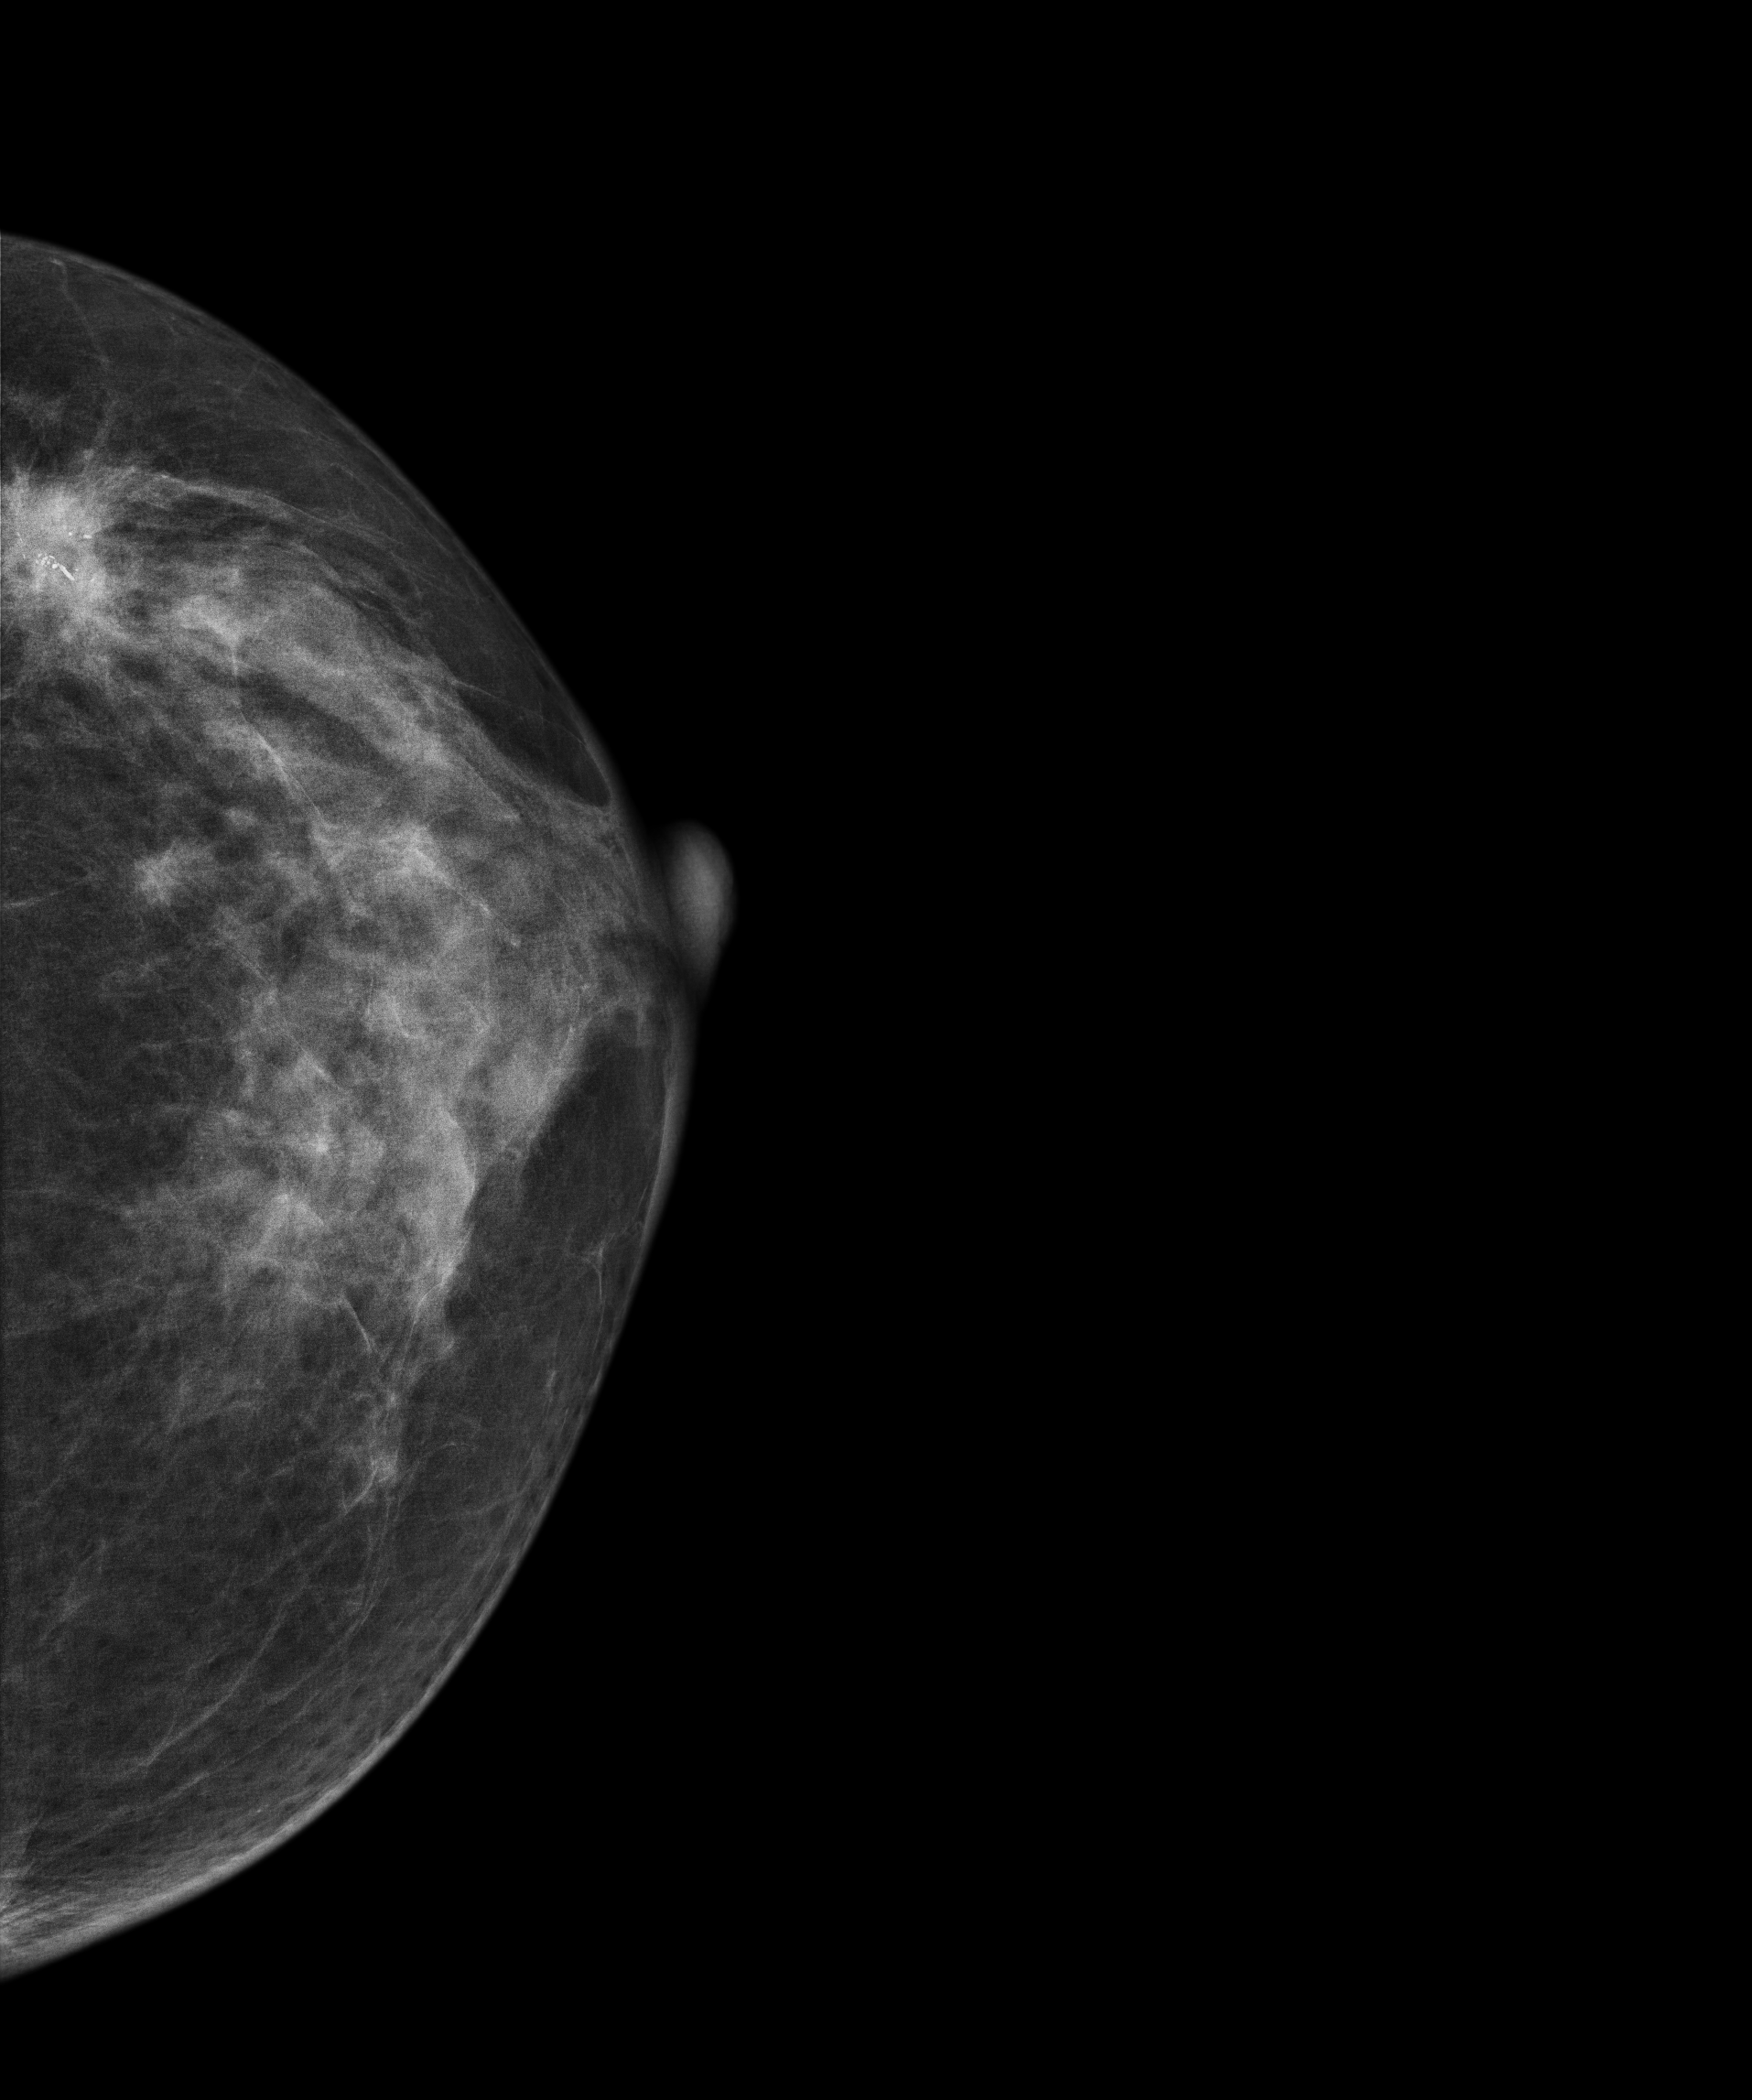
Mammogram, left breast, cranio-caudal view. Patient age 56.
This breast has a mass and calcifications, biopsy-proven malignant.